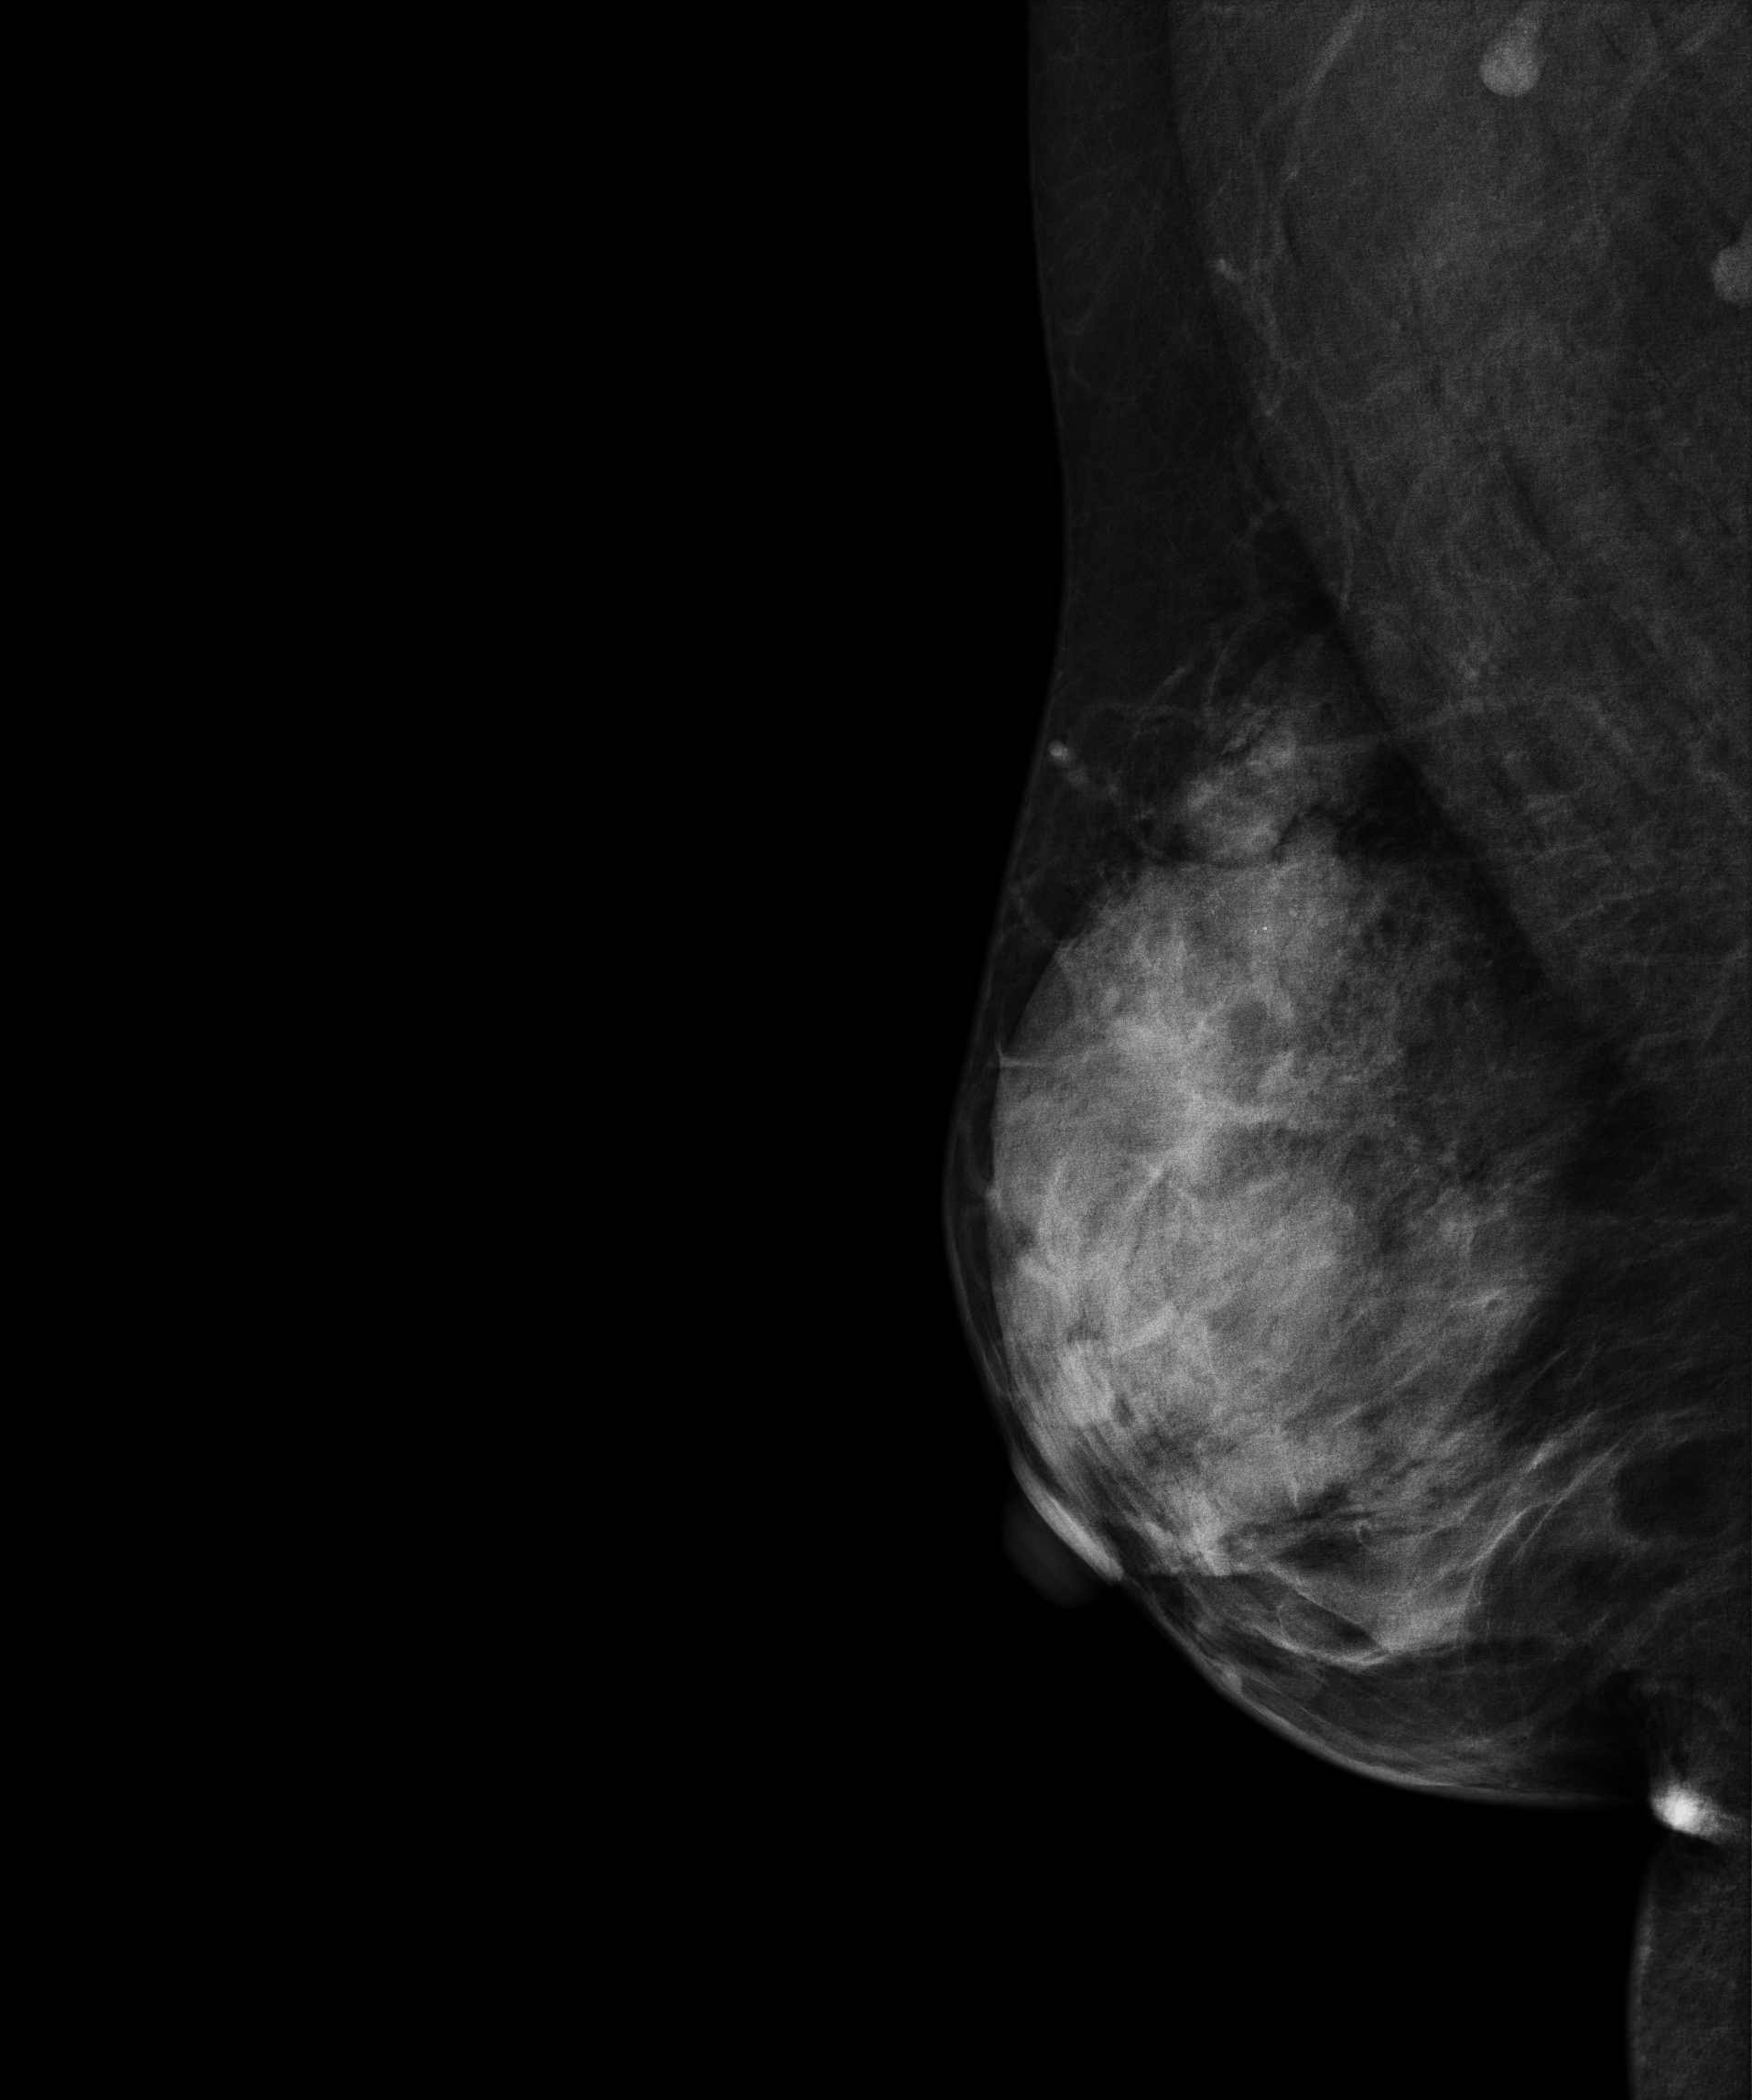
Digital mammography. Right breast, medio-lateral oblique projection. 60 y/o patient.
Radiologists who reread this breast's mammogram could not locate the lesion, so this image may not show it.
This breast has calcifications, histologically confirmed malignant. Molecular subtype: luminal B.